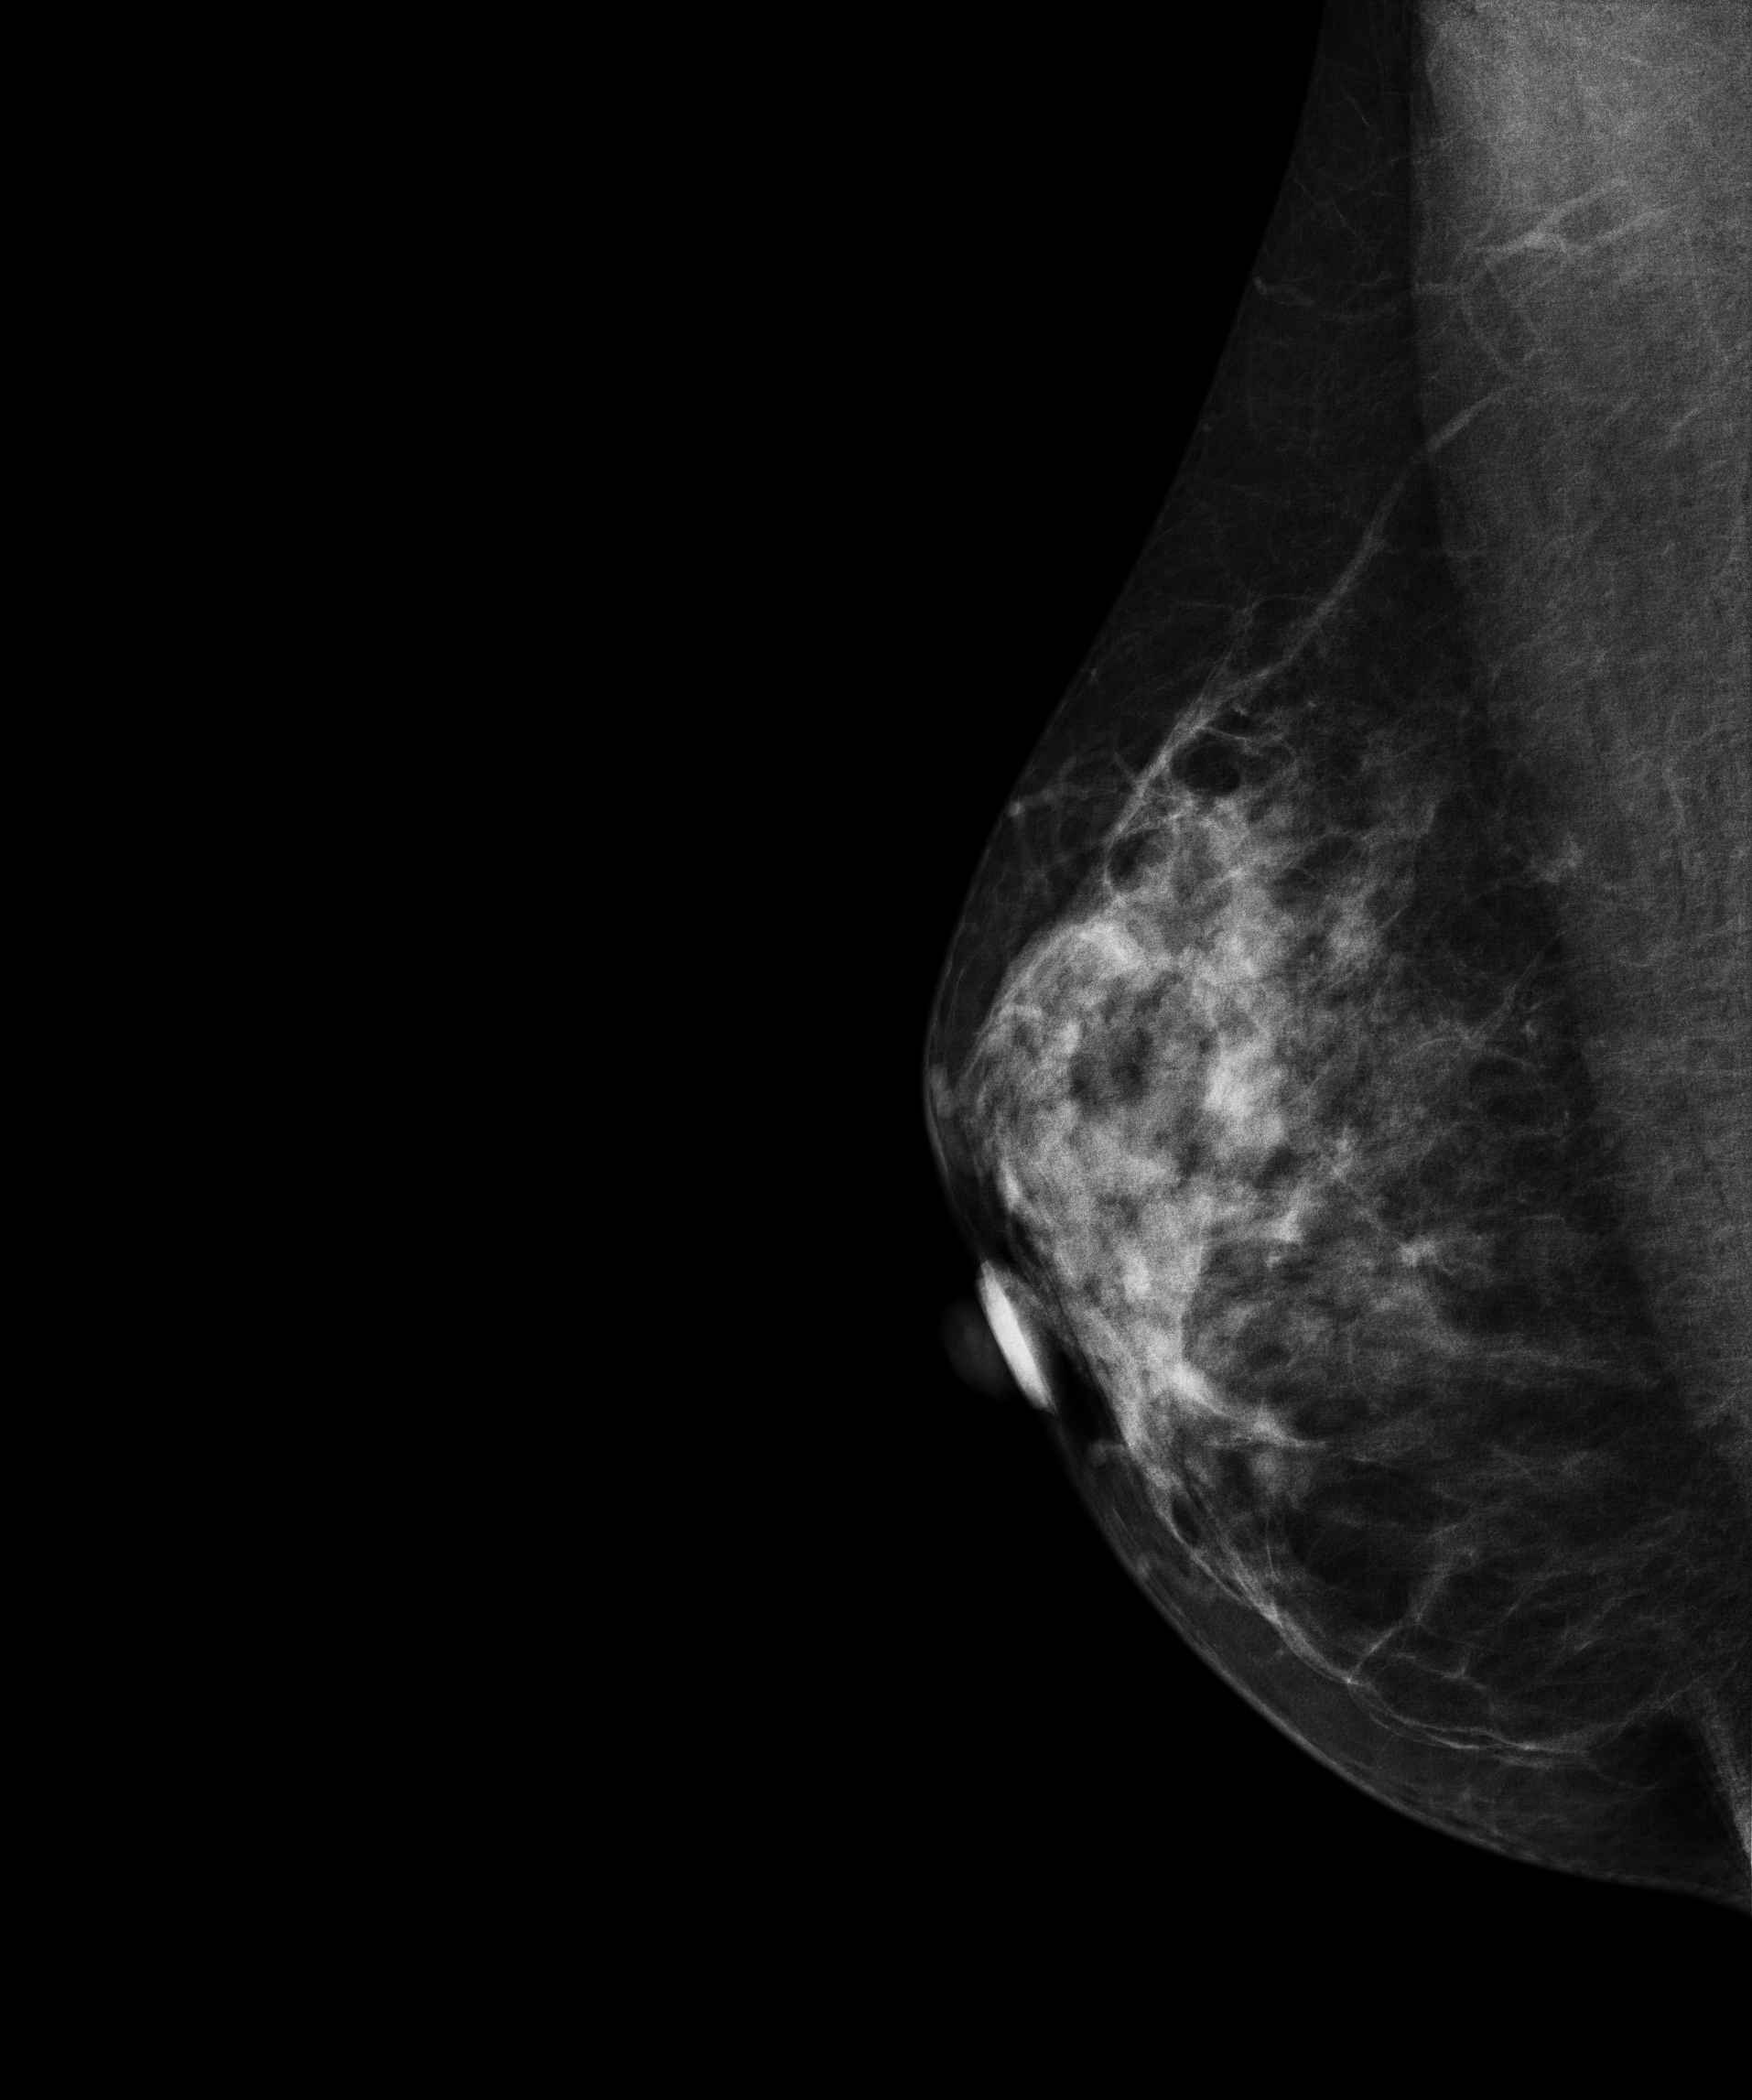
Mammogram — right MLO. 40 y/o patient.
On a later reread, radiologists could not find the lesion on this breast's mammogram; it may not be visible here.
This breast has a mass, pathology-confirmed benign.